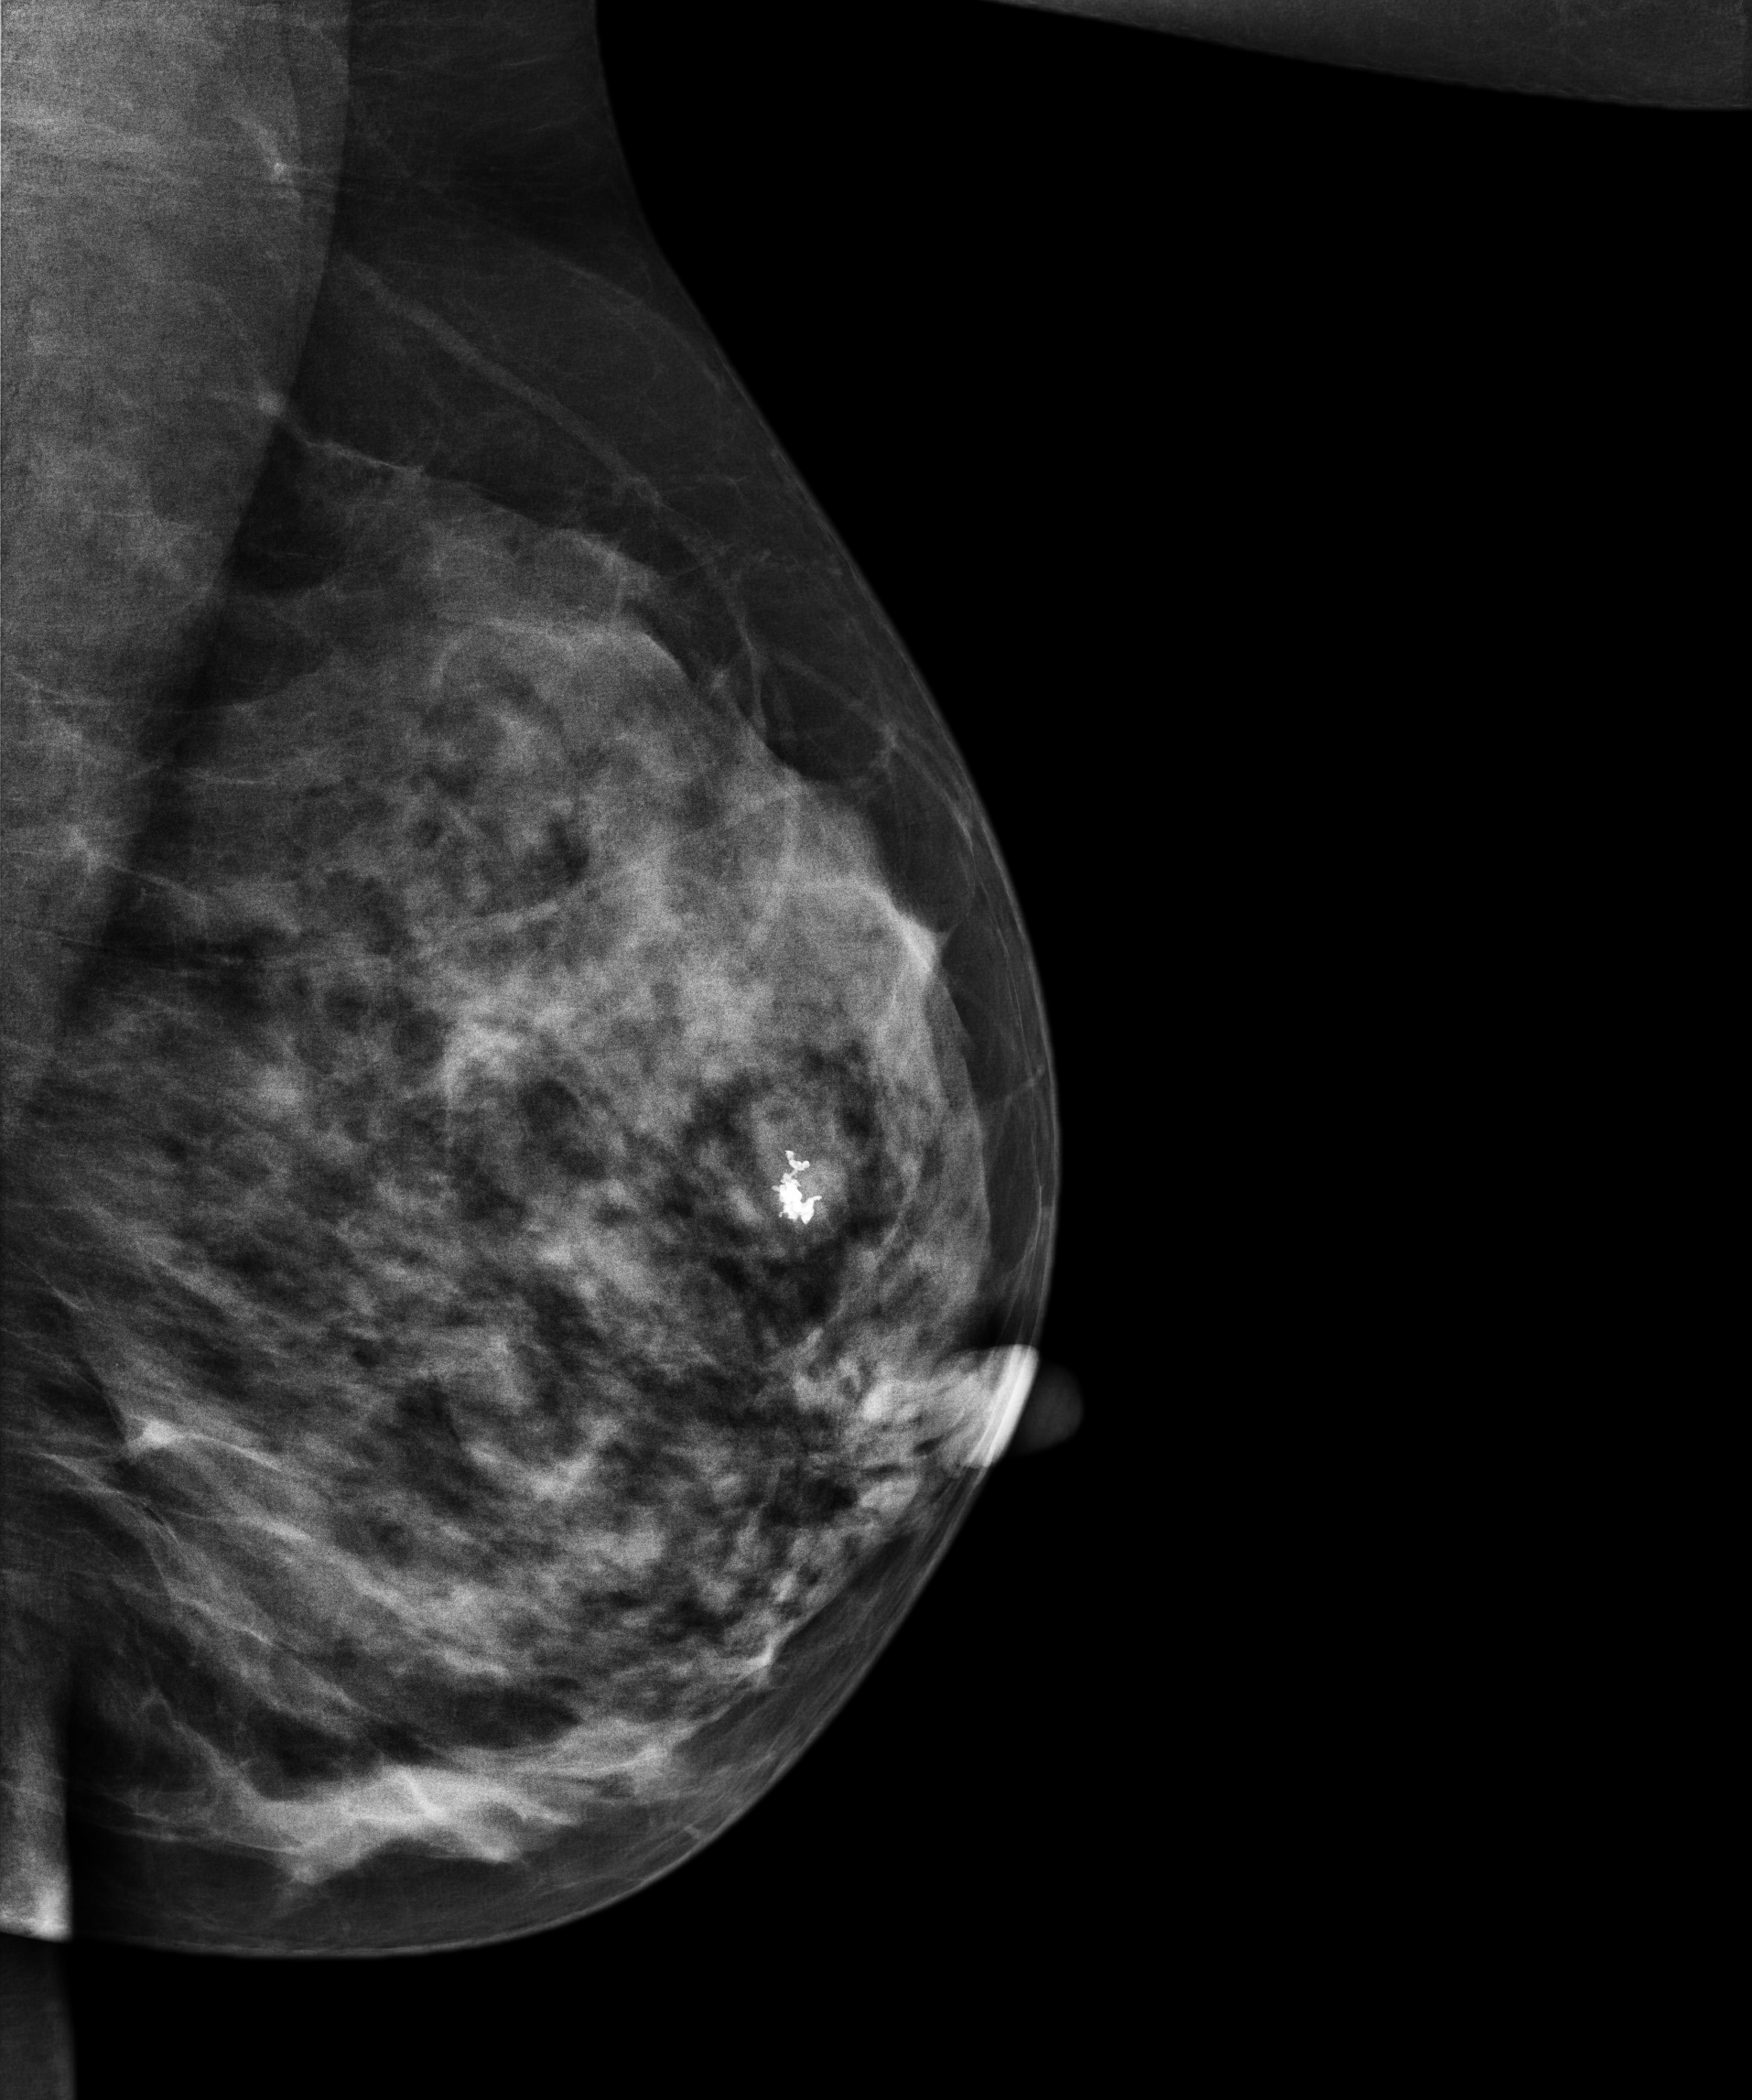
Mammogram — left MLO. 42 y/o patient.
This breast has a mass, histologically confirmed benign.